Mammogram — left MLO. Patient age 53.
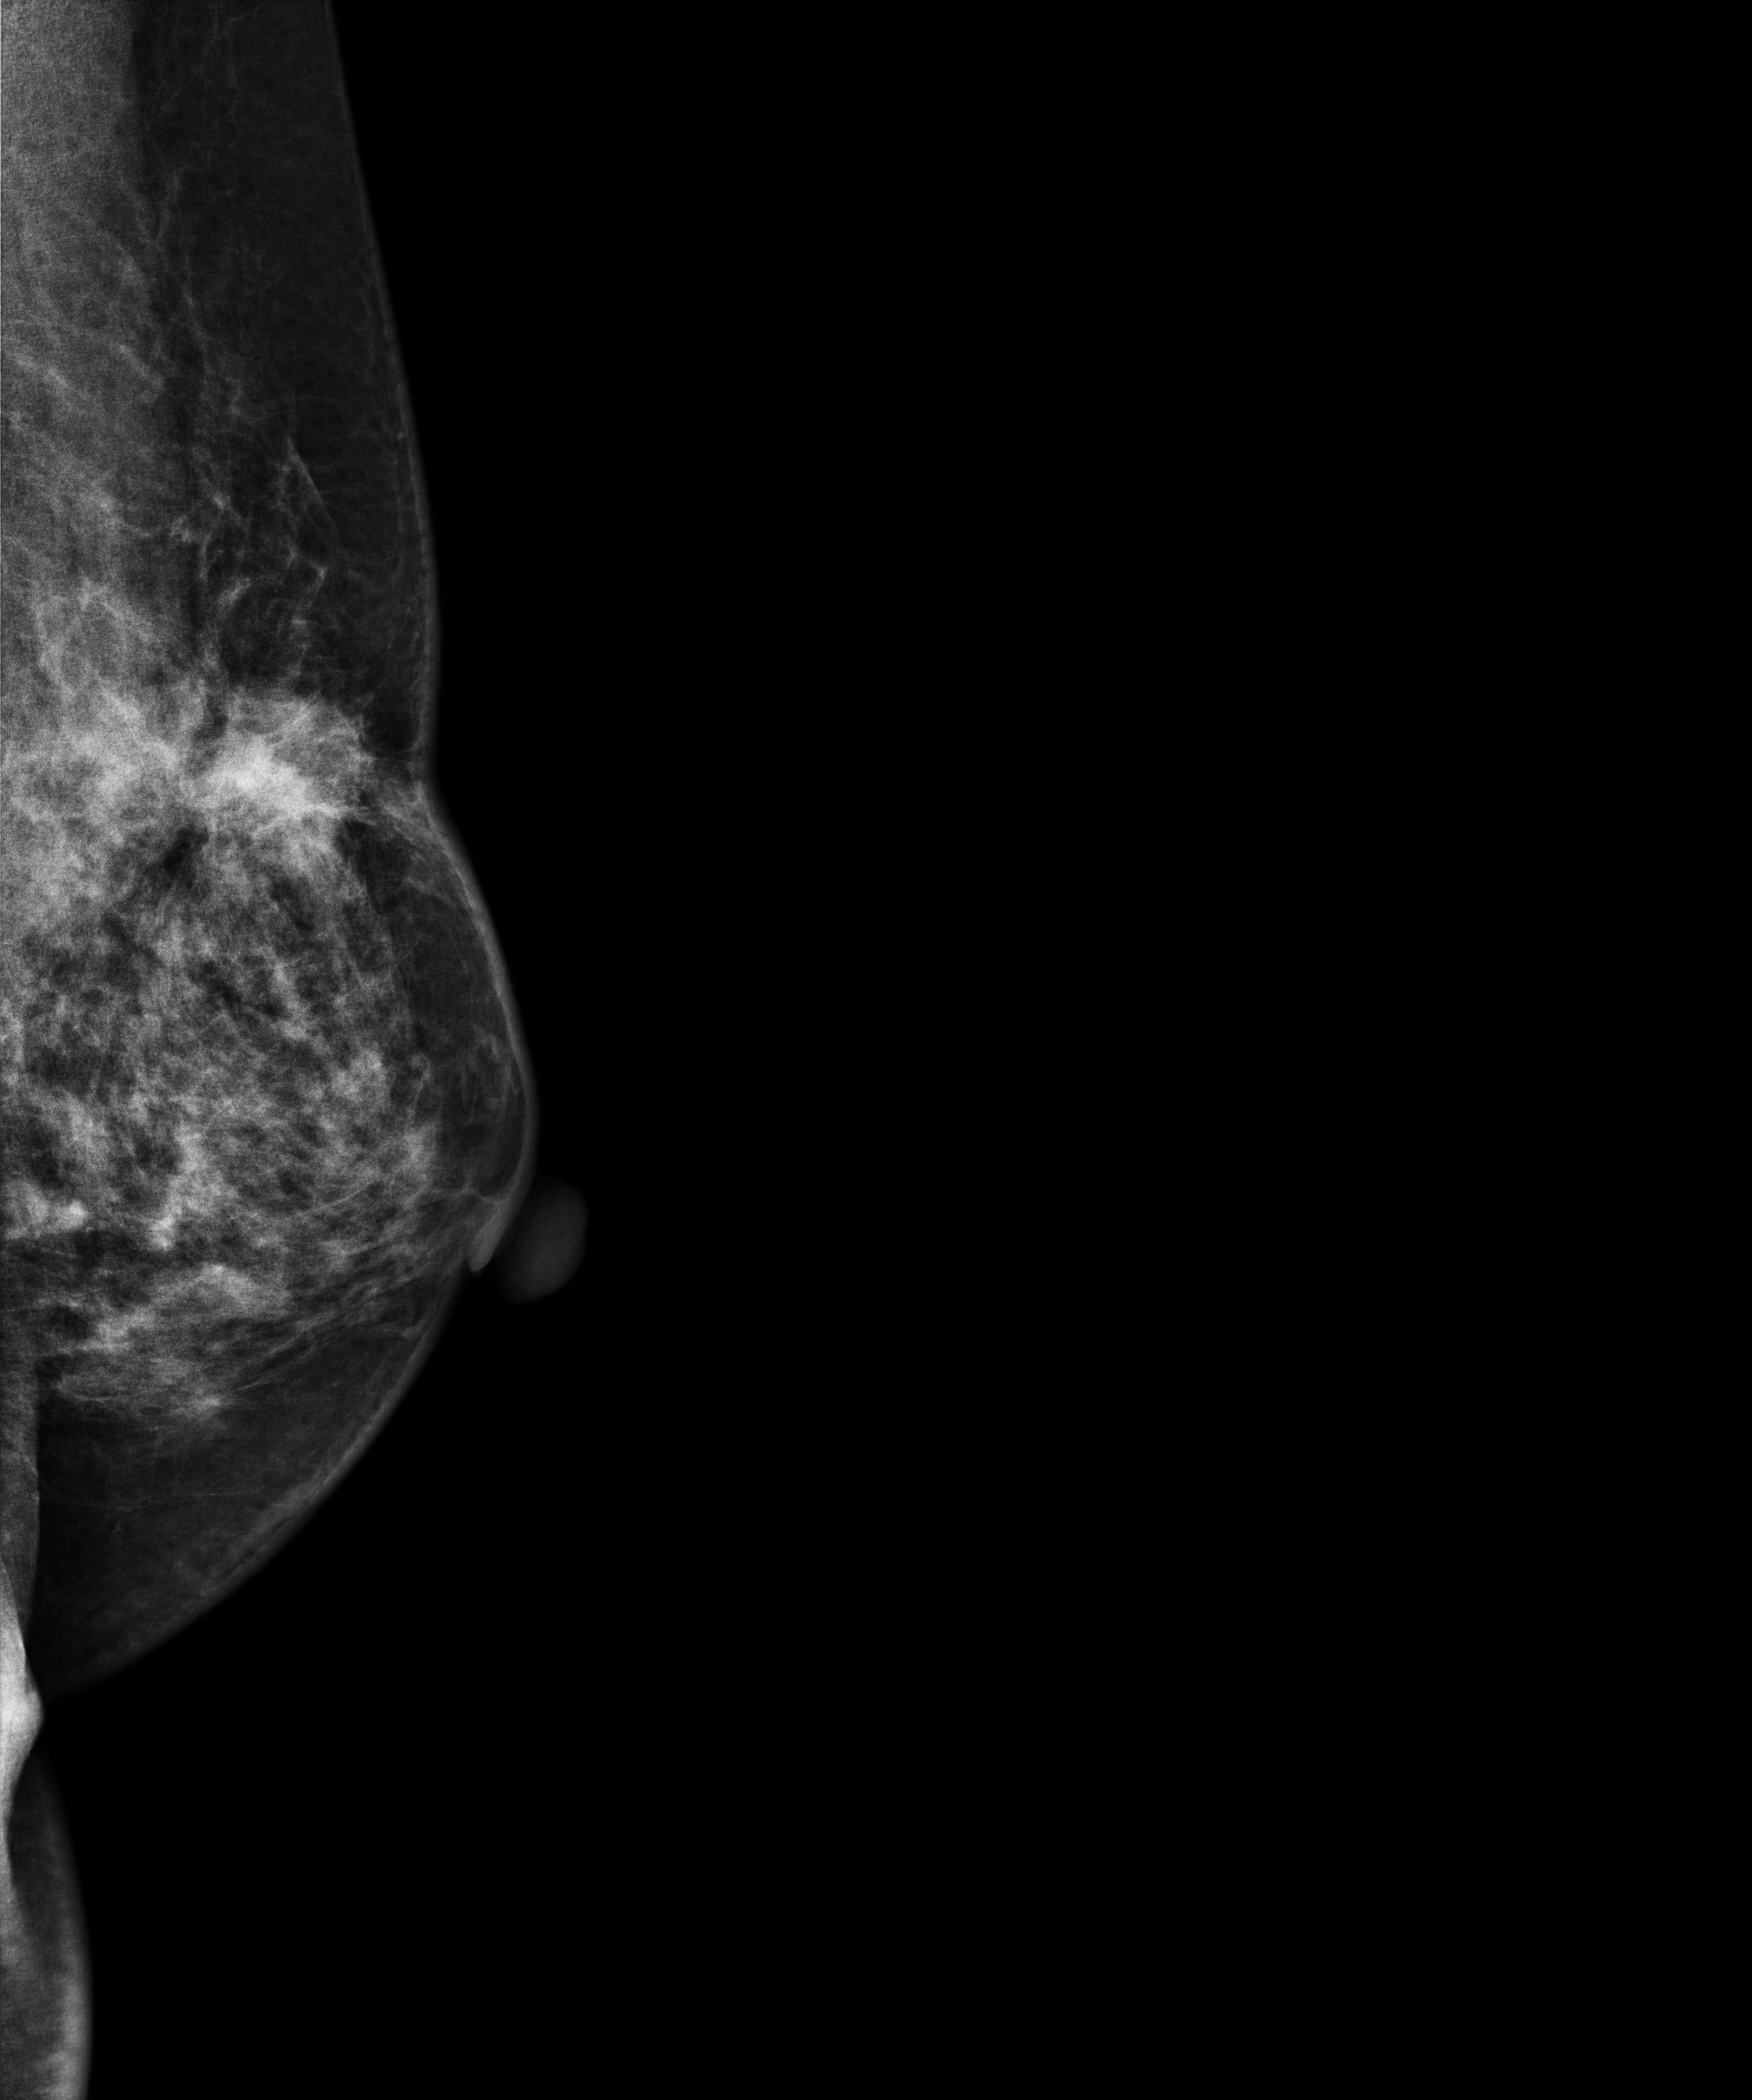
This breast has a mass, biopsy-proven malignant. Molecular subtype: triple-negative.